Mammogram, right breast, MLO view. 66 y/o patient.
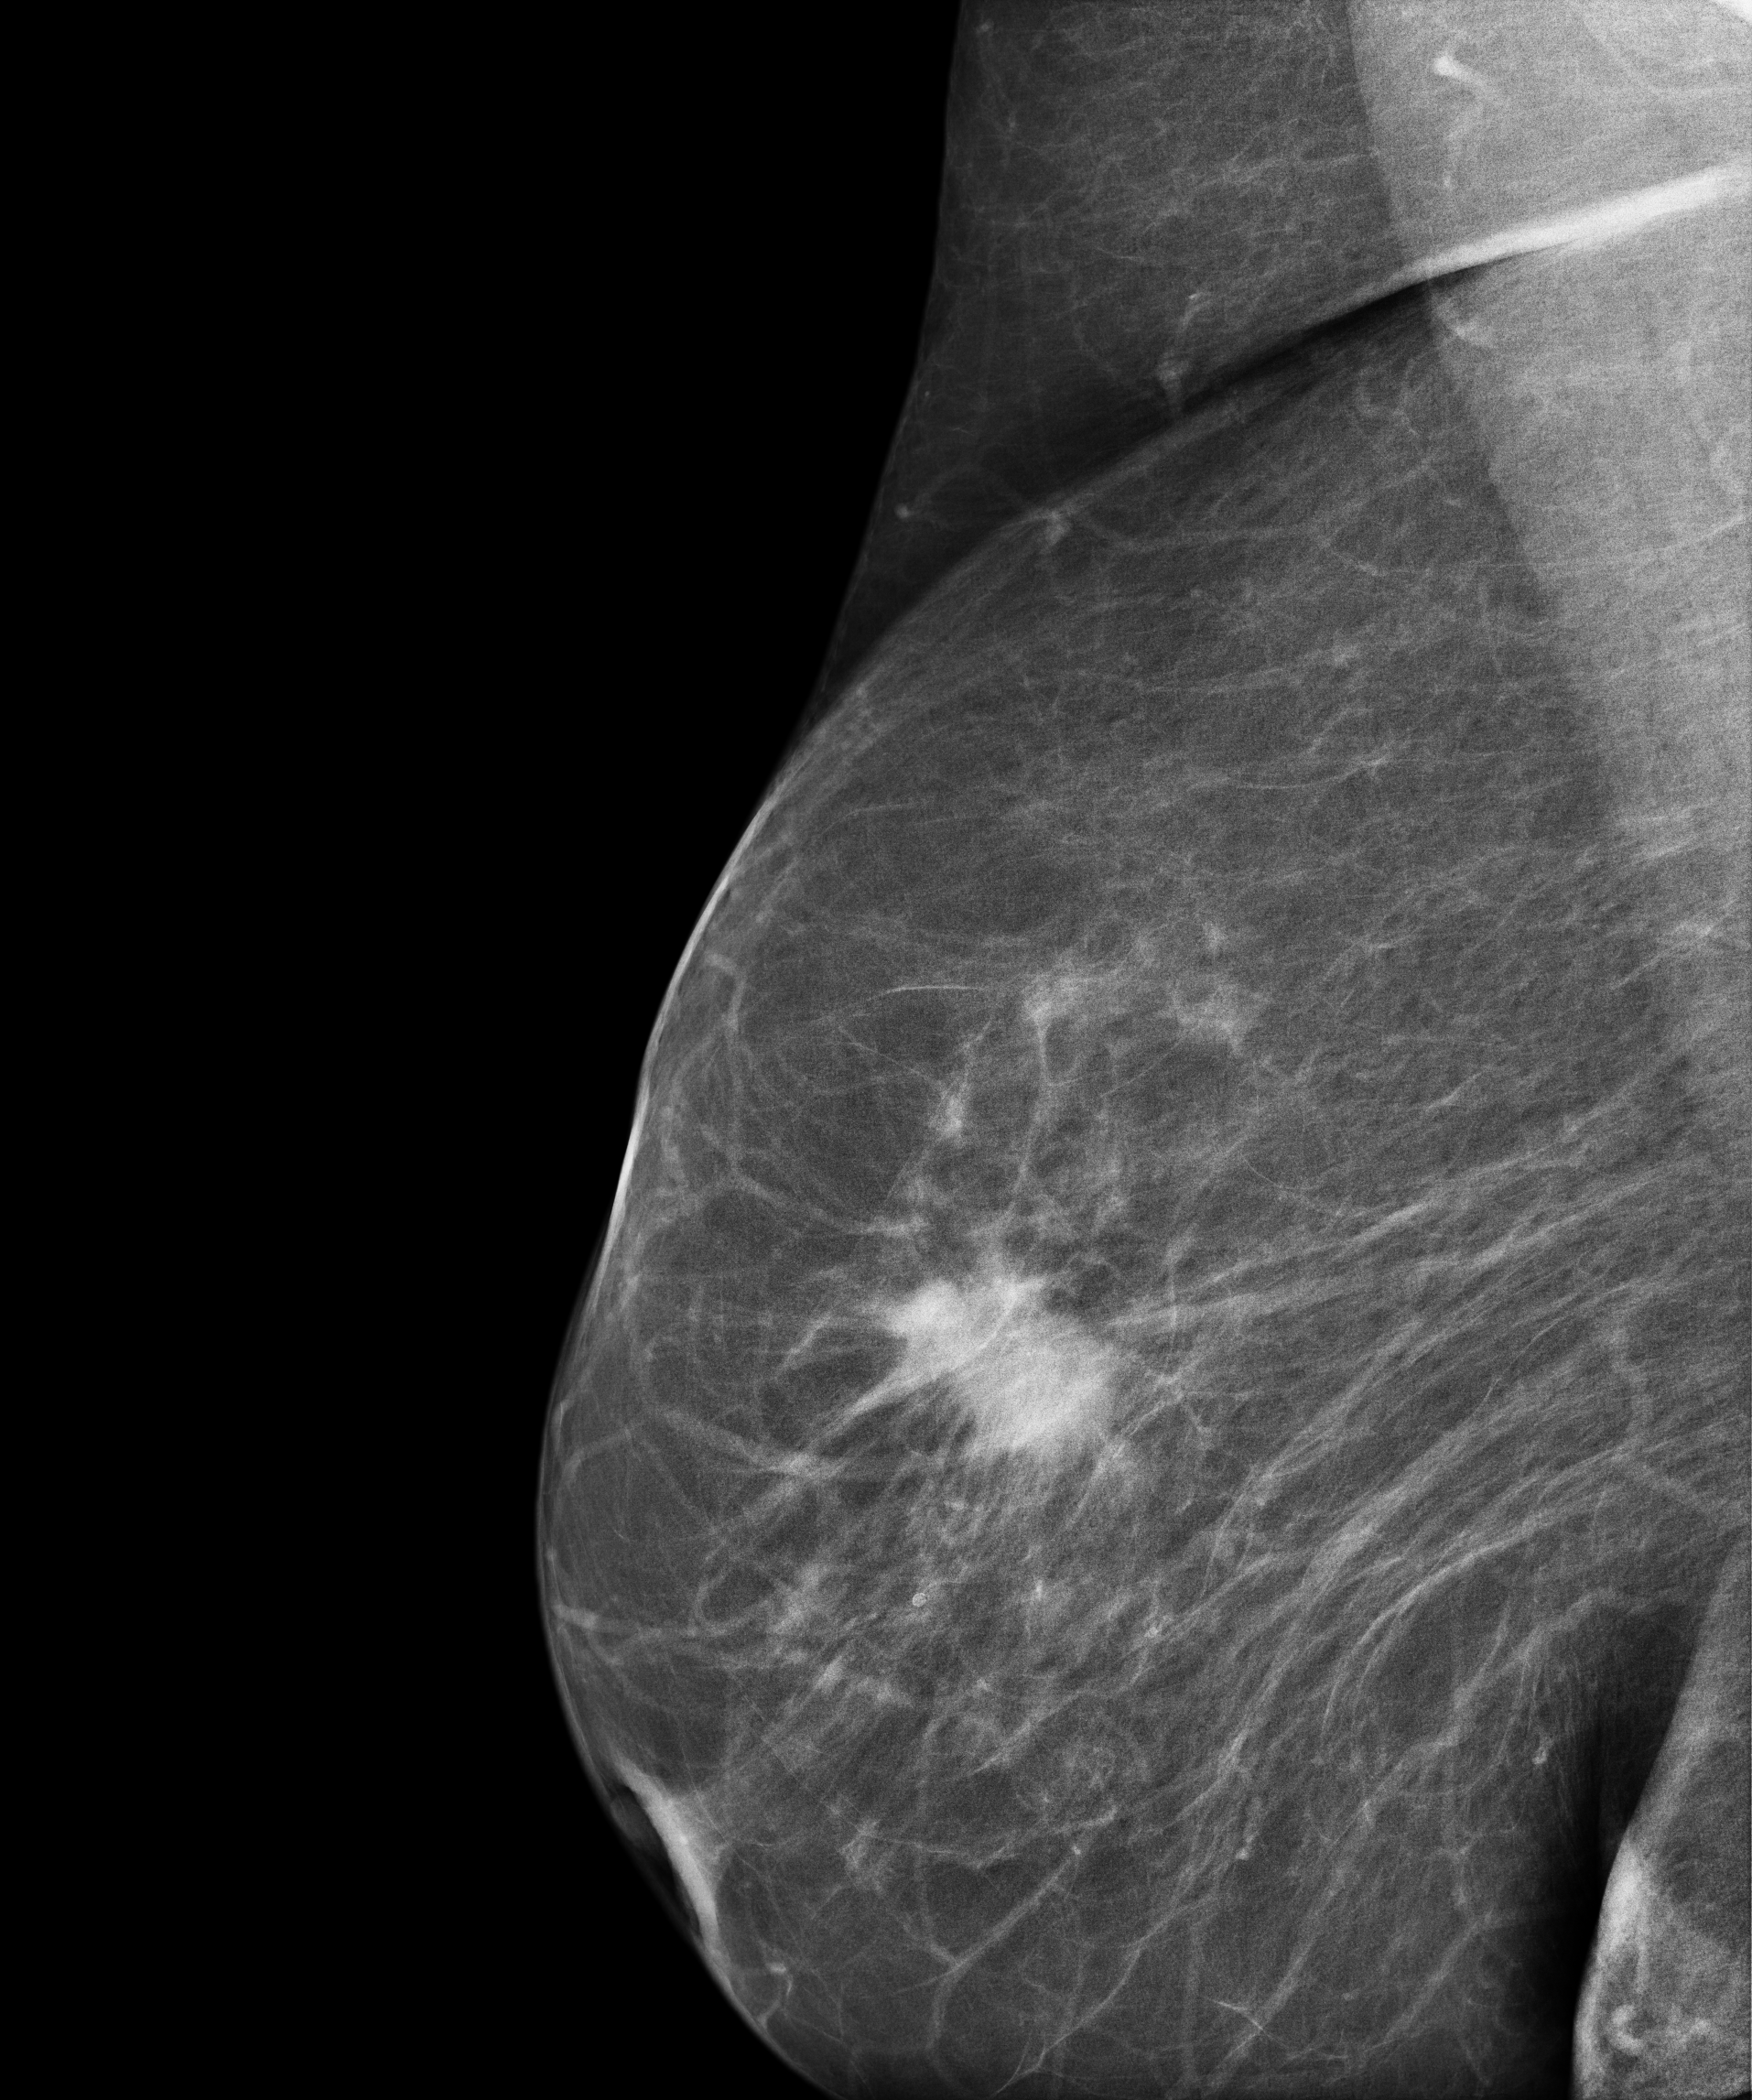
This breast has a mass, histologically confirmed malignant.